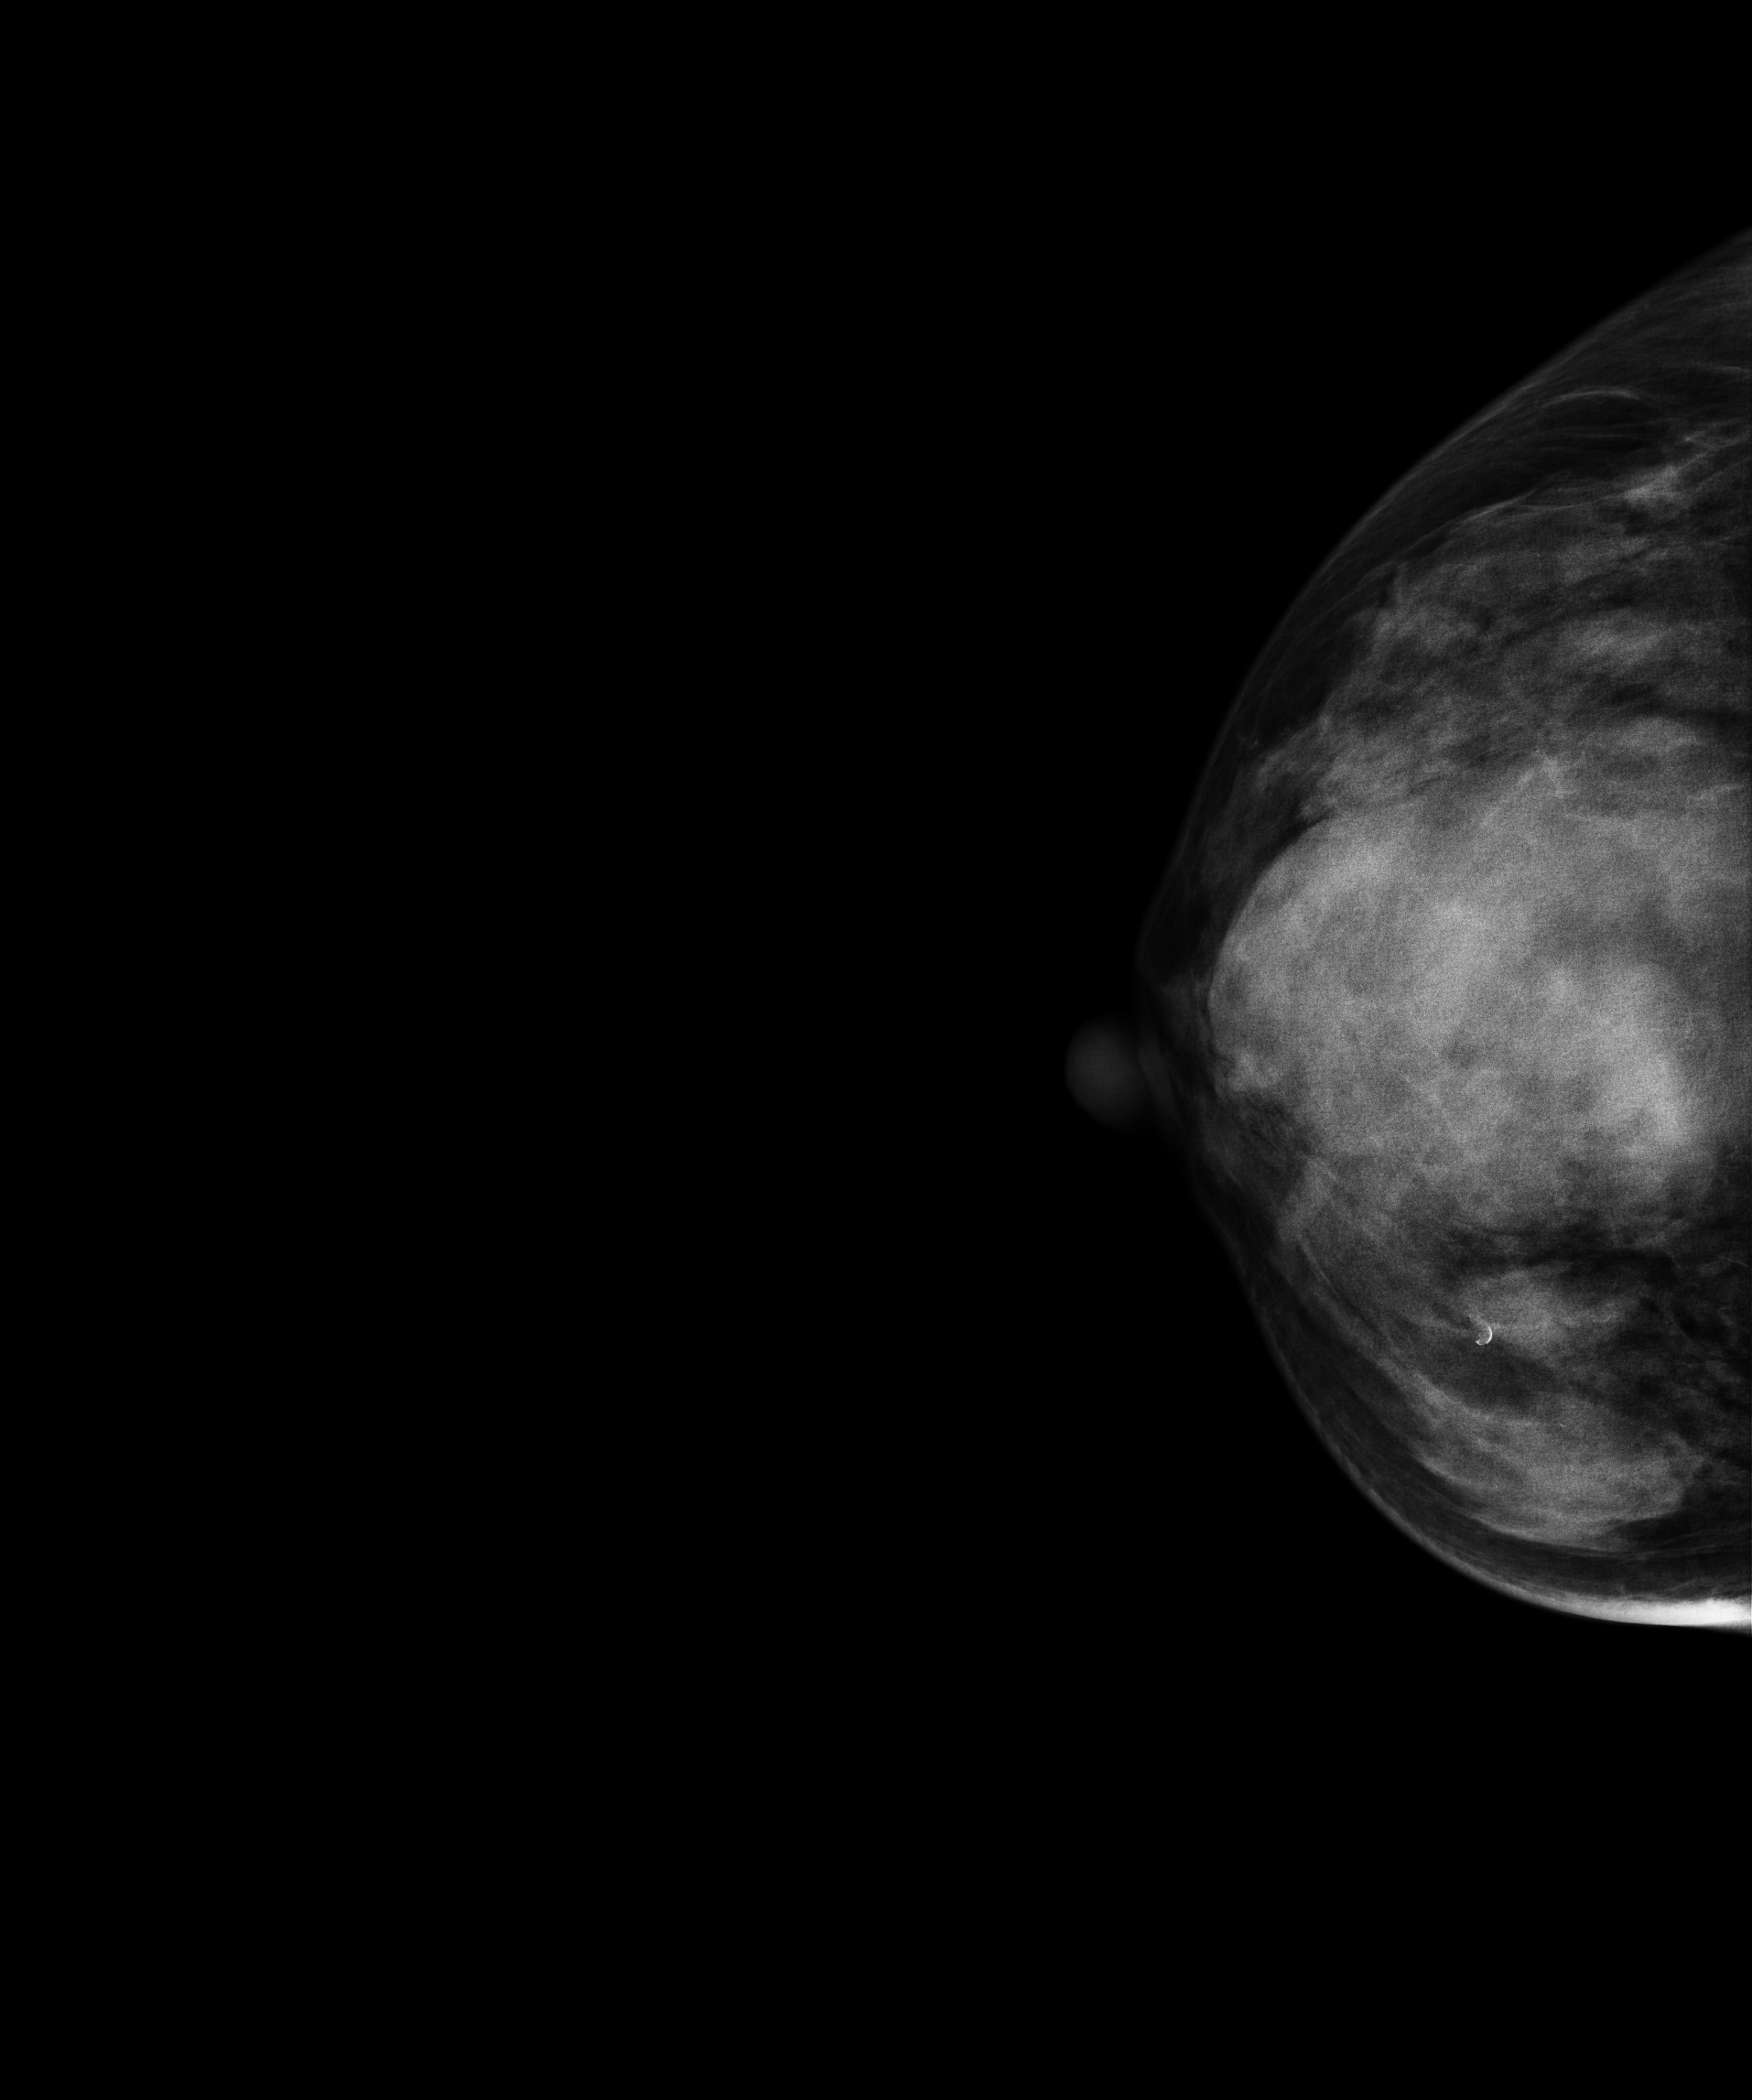
Digital mammography. Right breast, cranio-caudal projection. Patient age 49.
This breast has a mass, pathology-confirmed malignant.